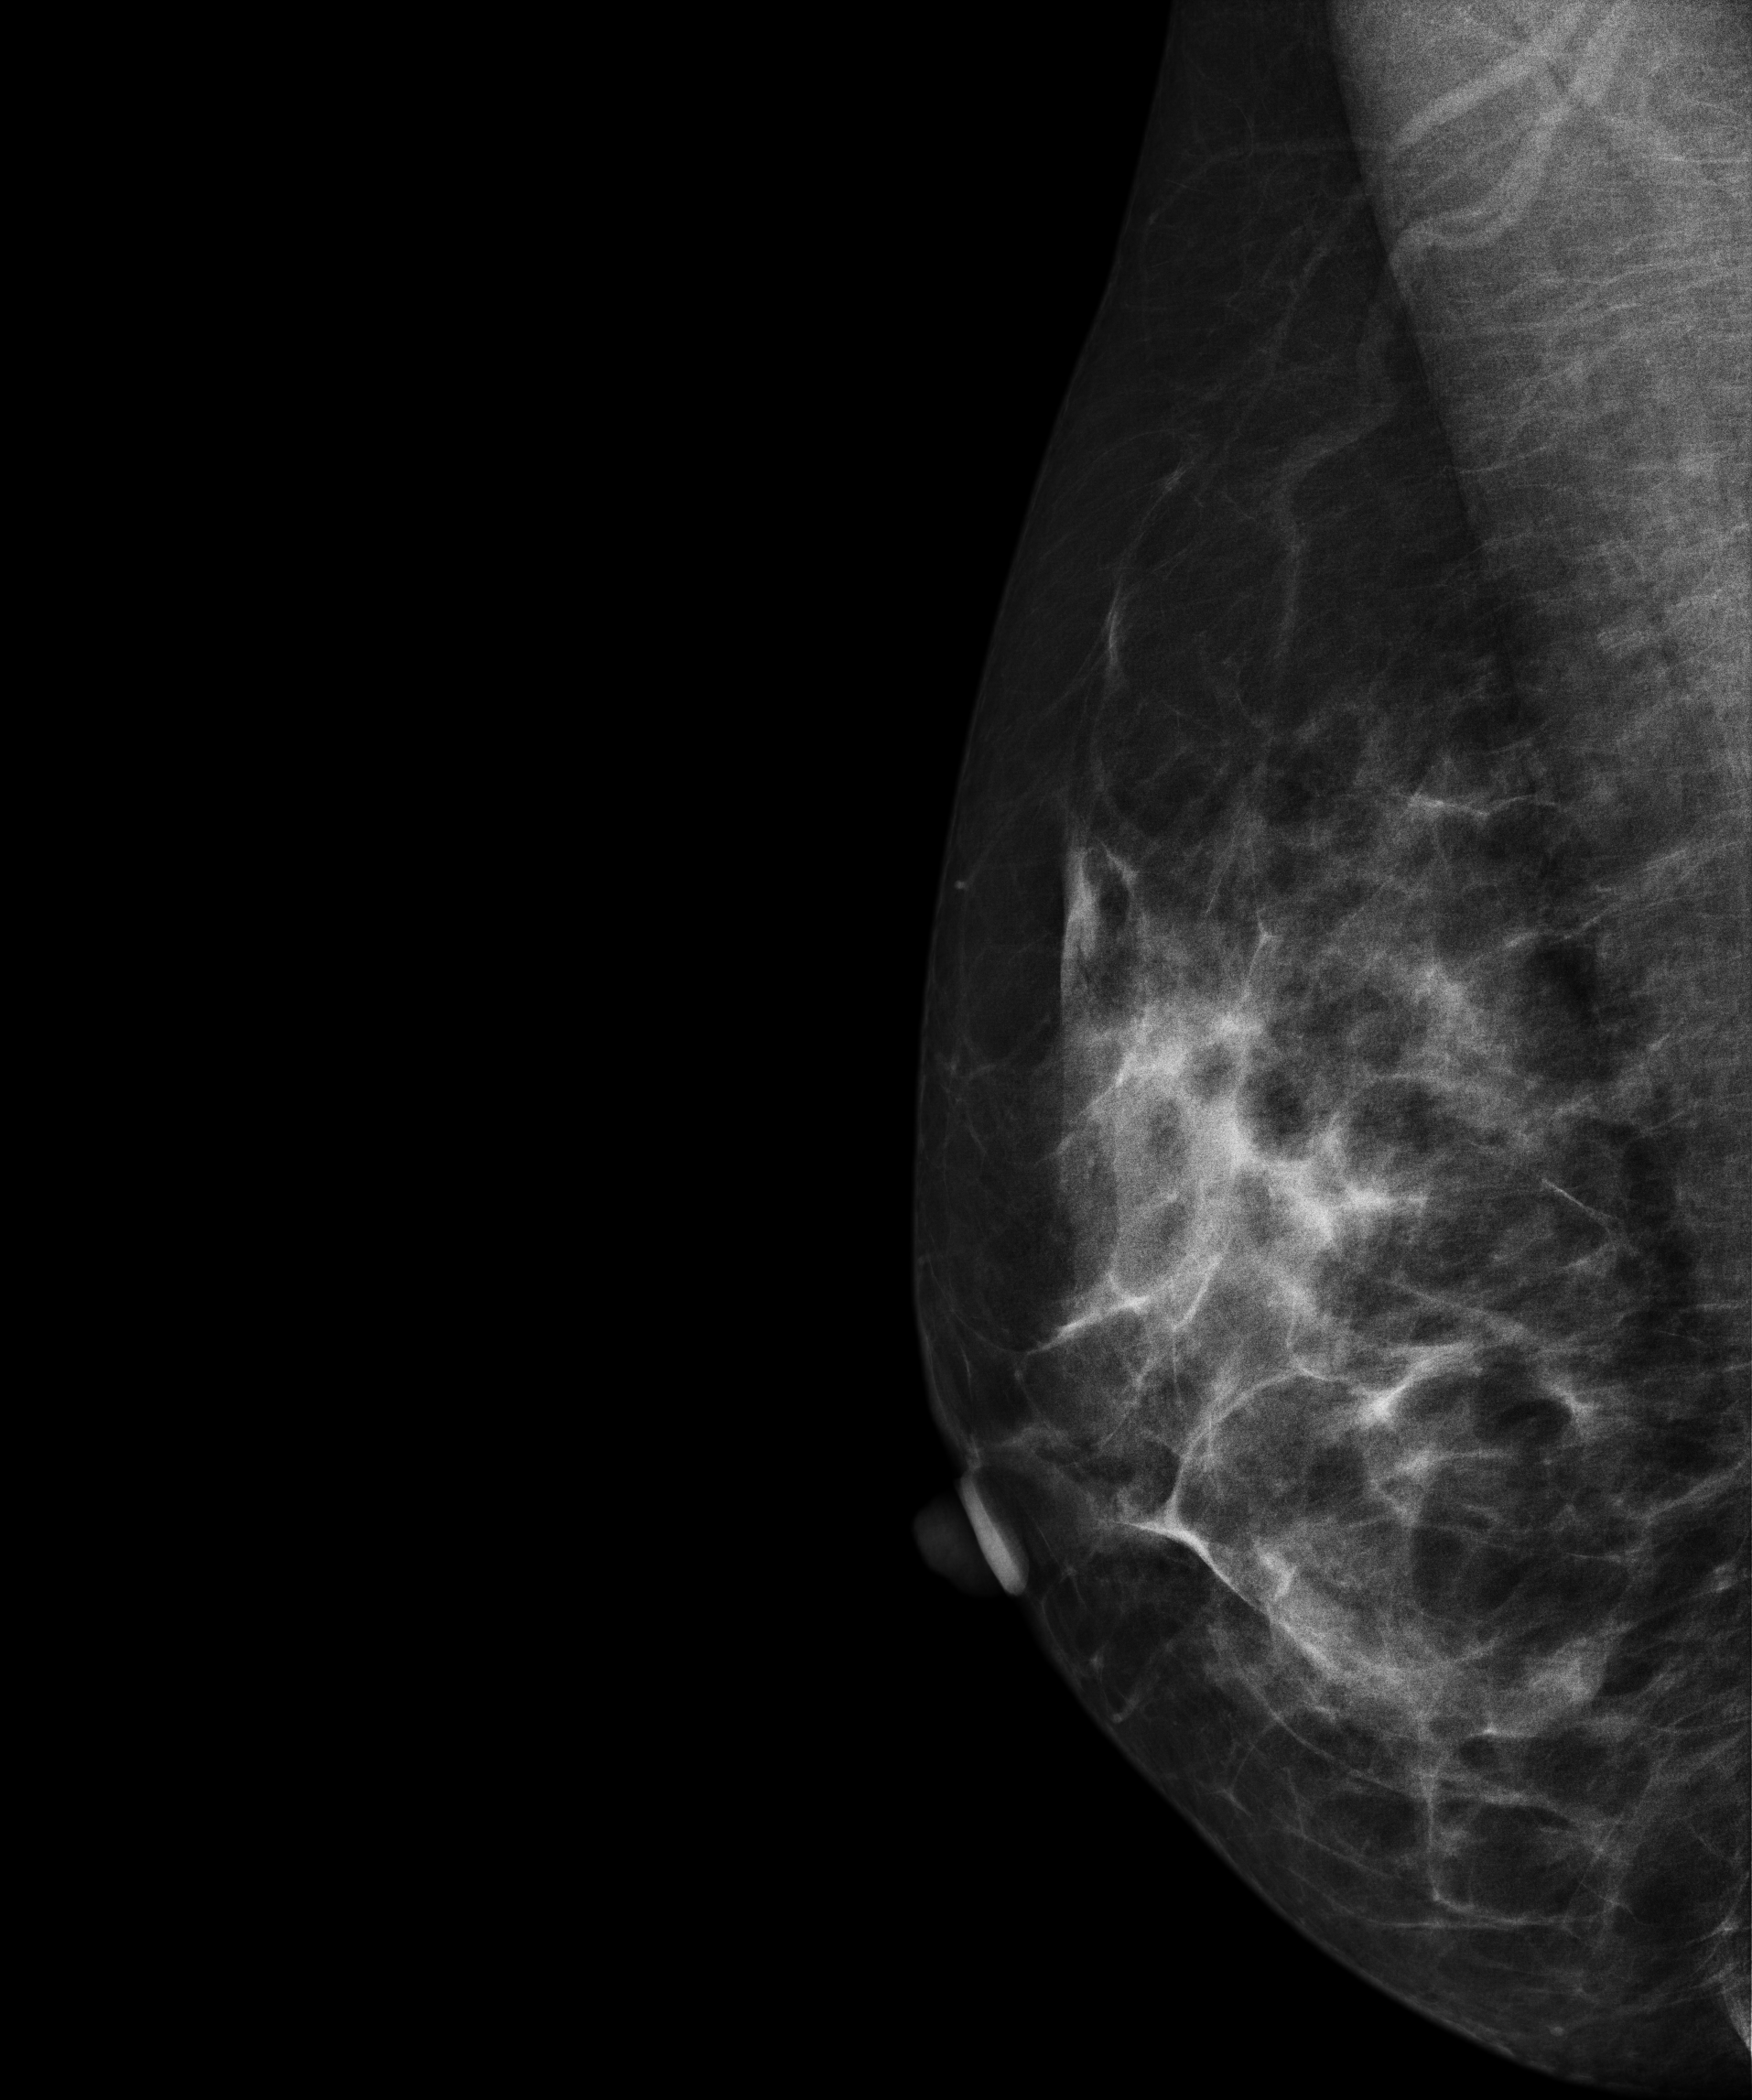
Mammogram — right medio-lateral oblique. 41 y/o patient.
Contralateral breast — no documented abnormality on this side.